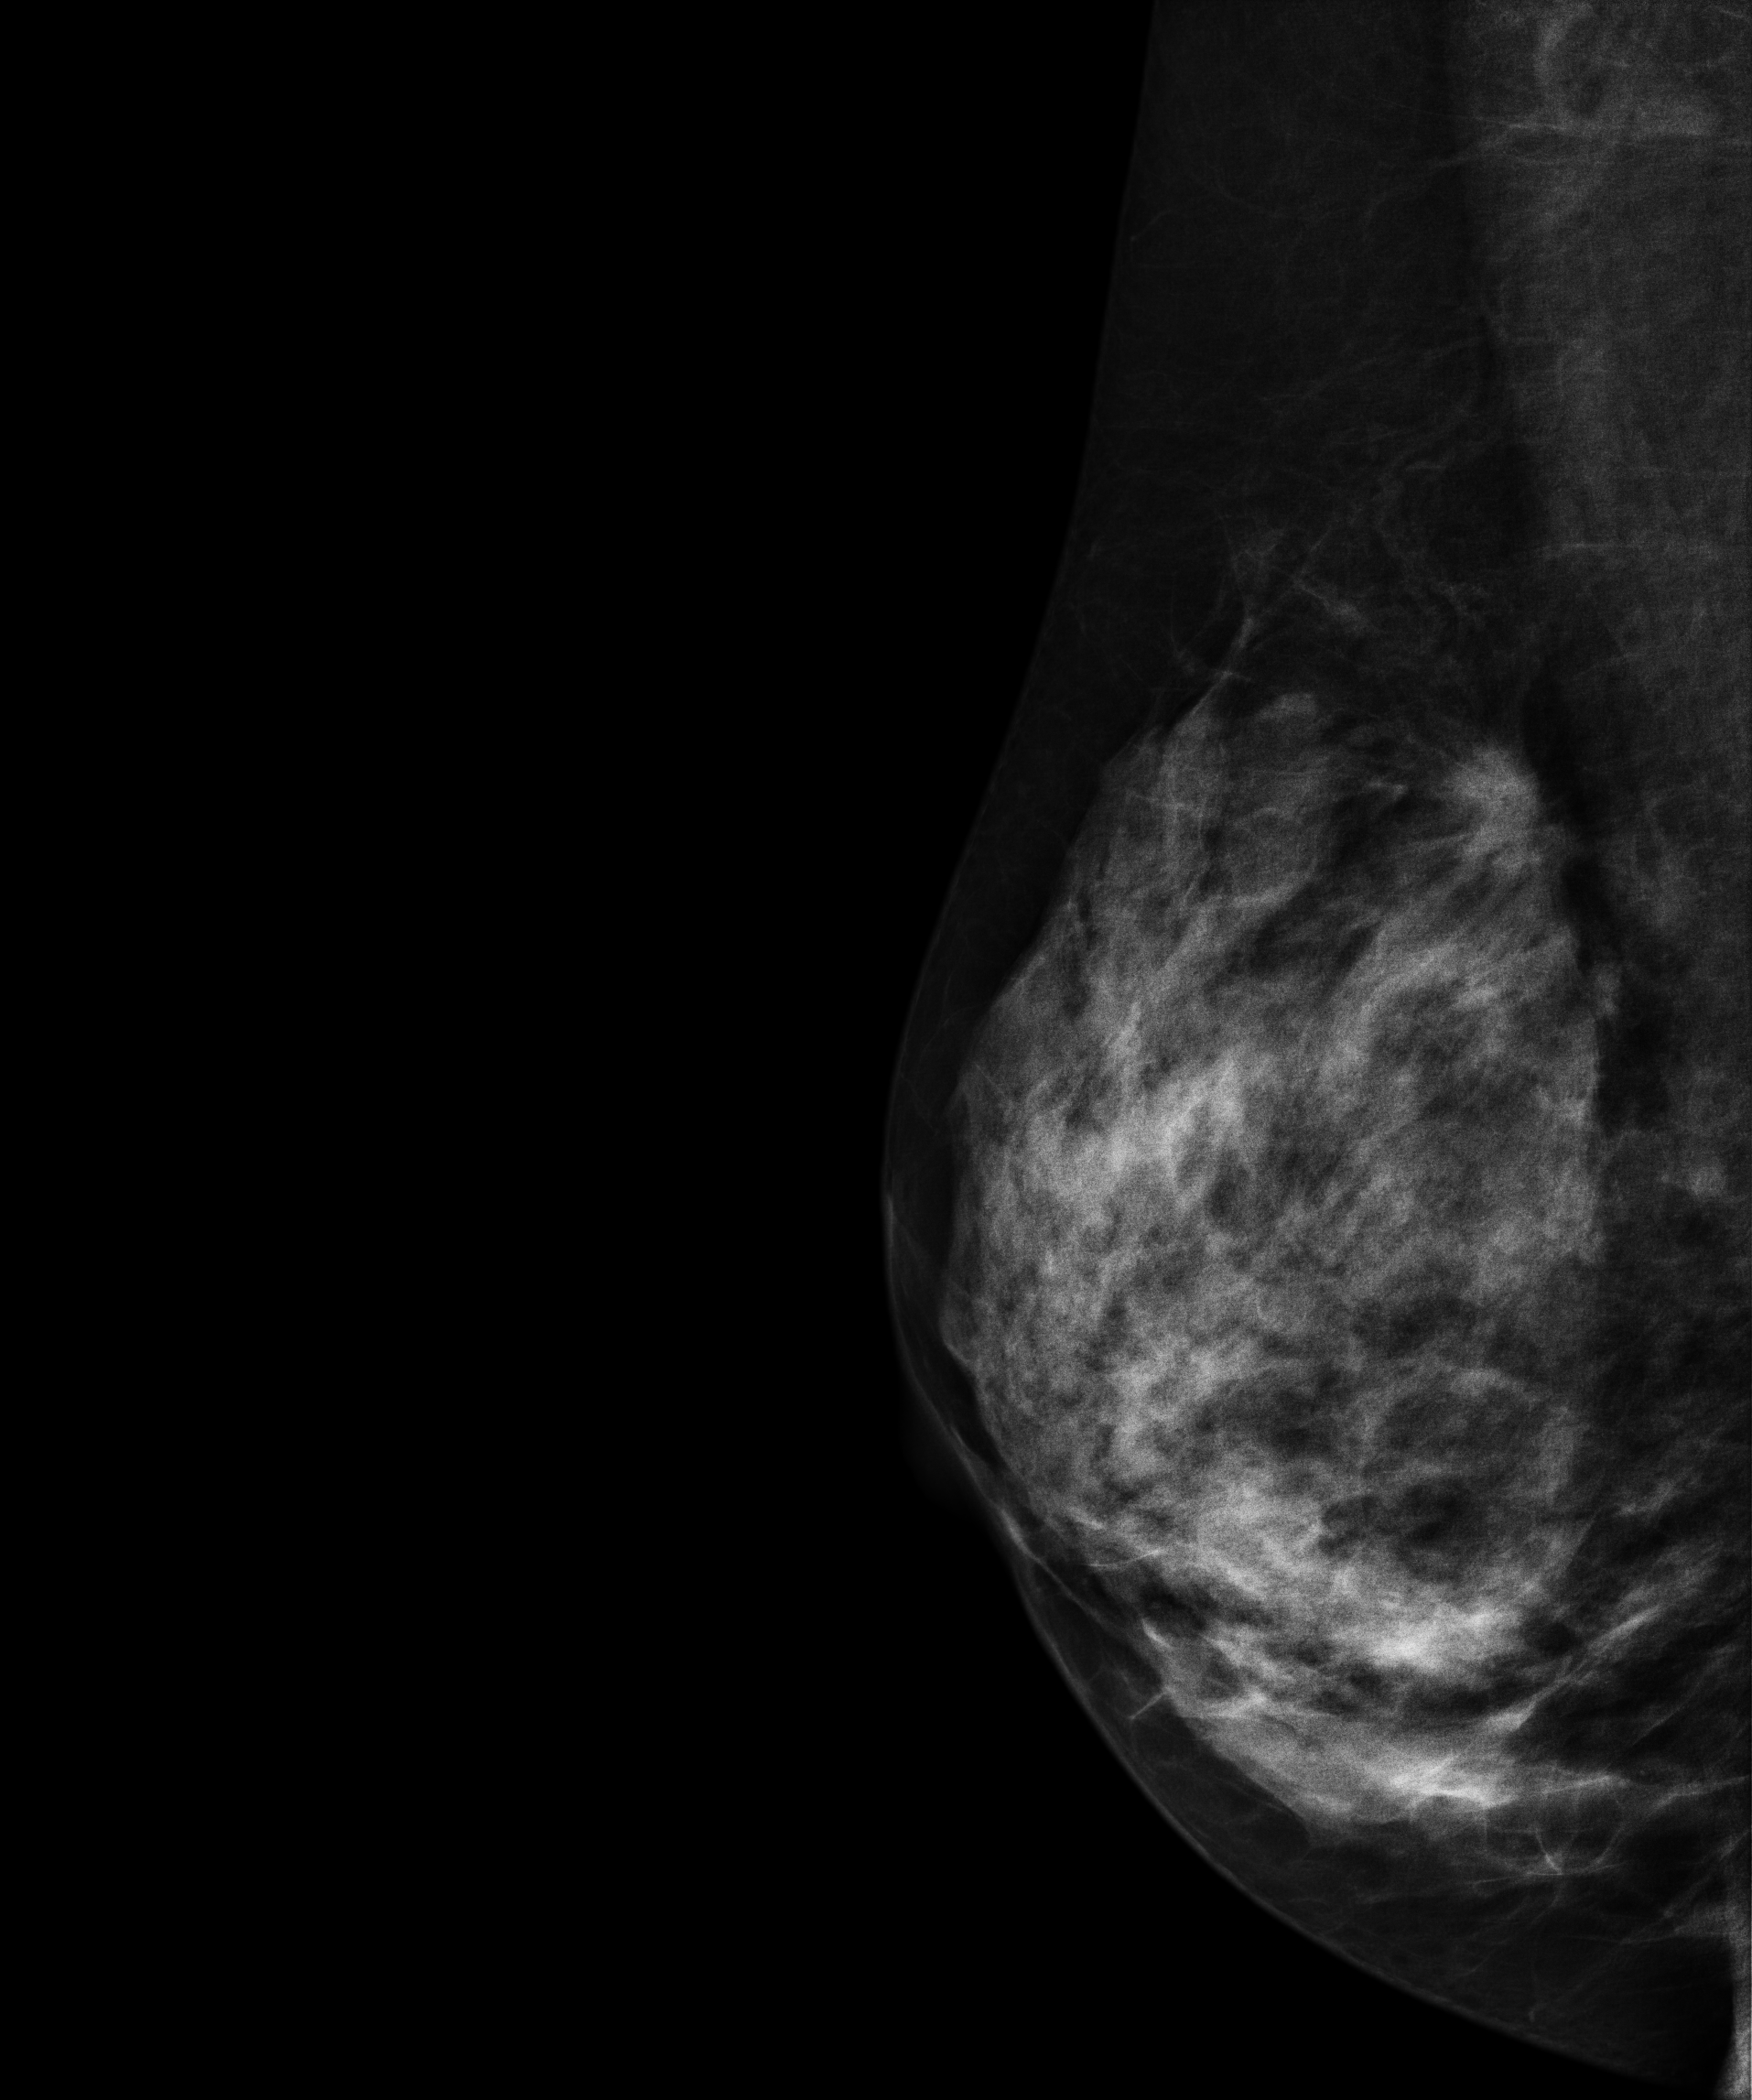
Digital mammography. Right breast, medio-lateral oblique projection. 52 y/o patient.
This breast has a mass, pathology-confirmed malignant.